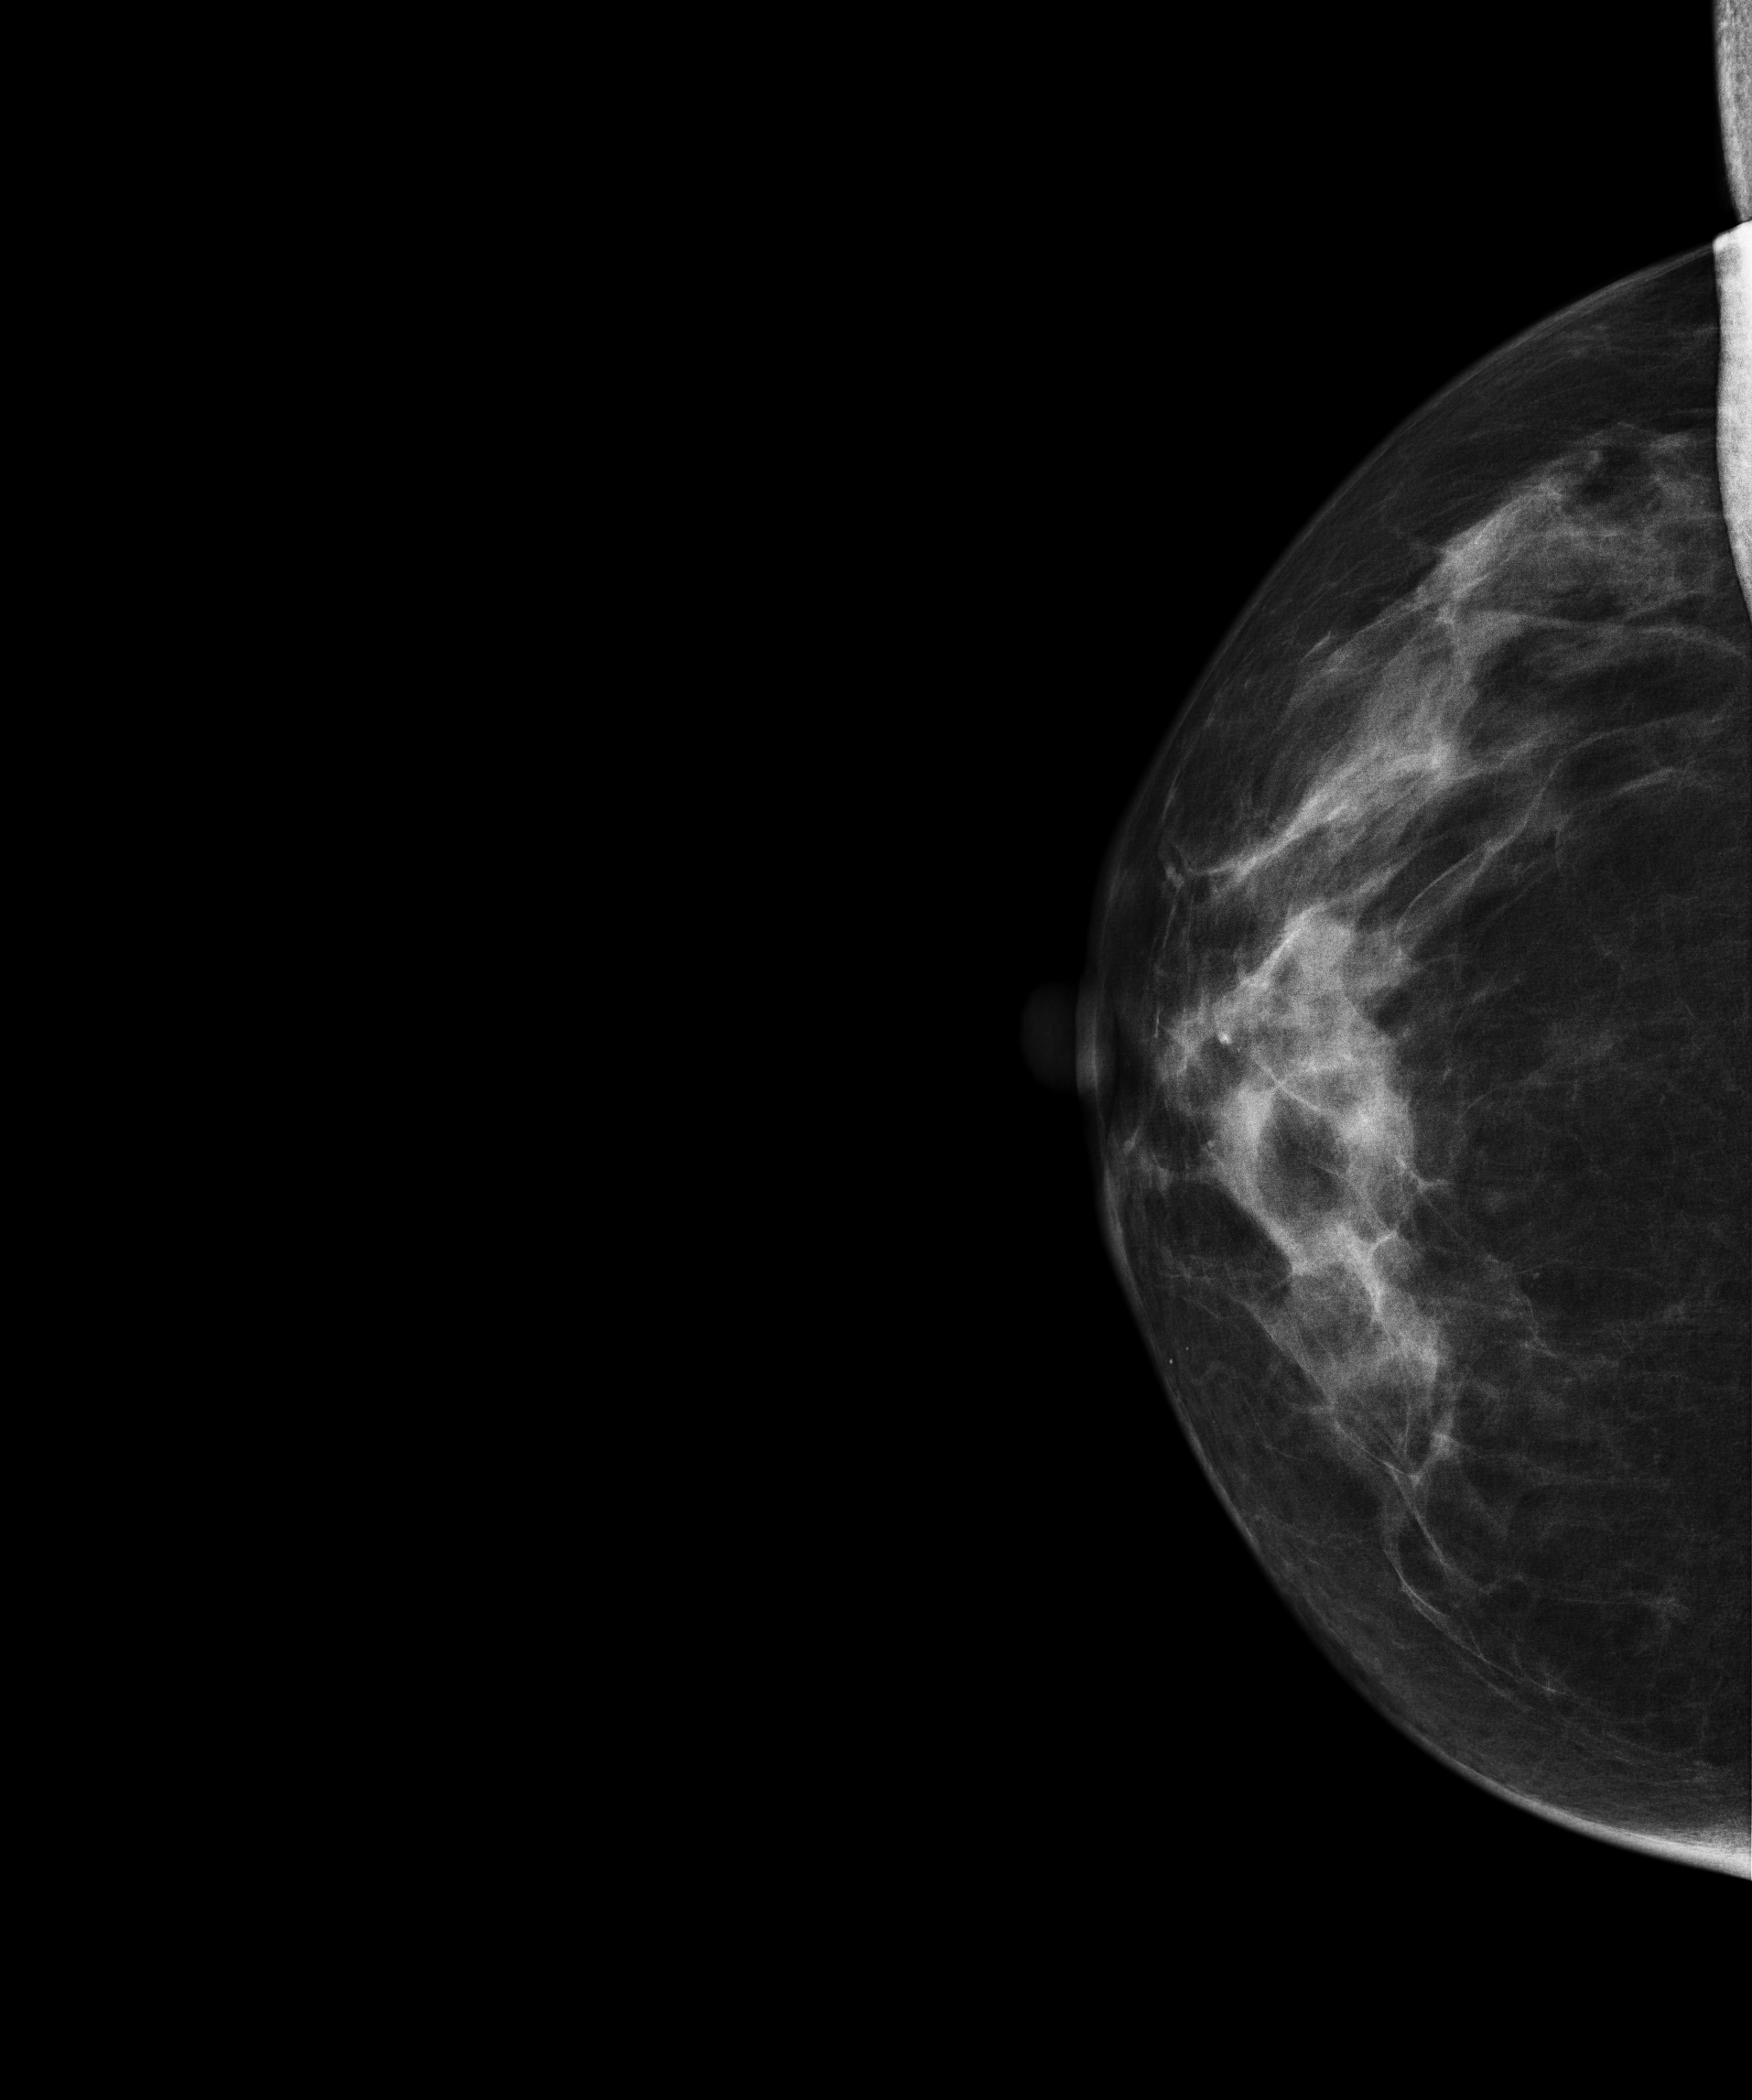
Right-breast mammogram, CC. 56 y/o patient.
Contralateral breast — no documented abnormality on this side.